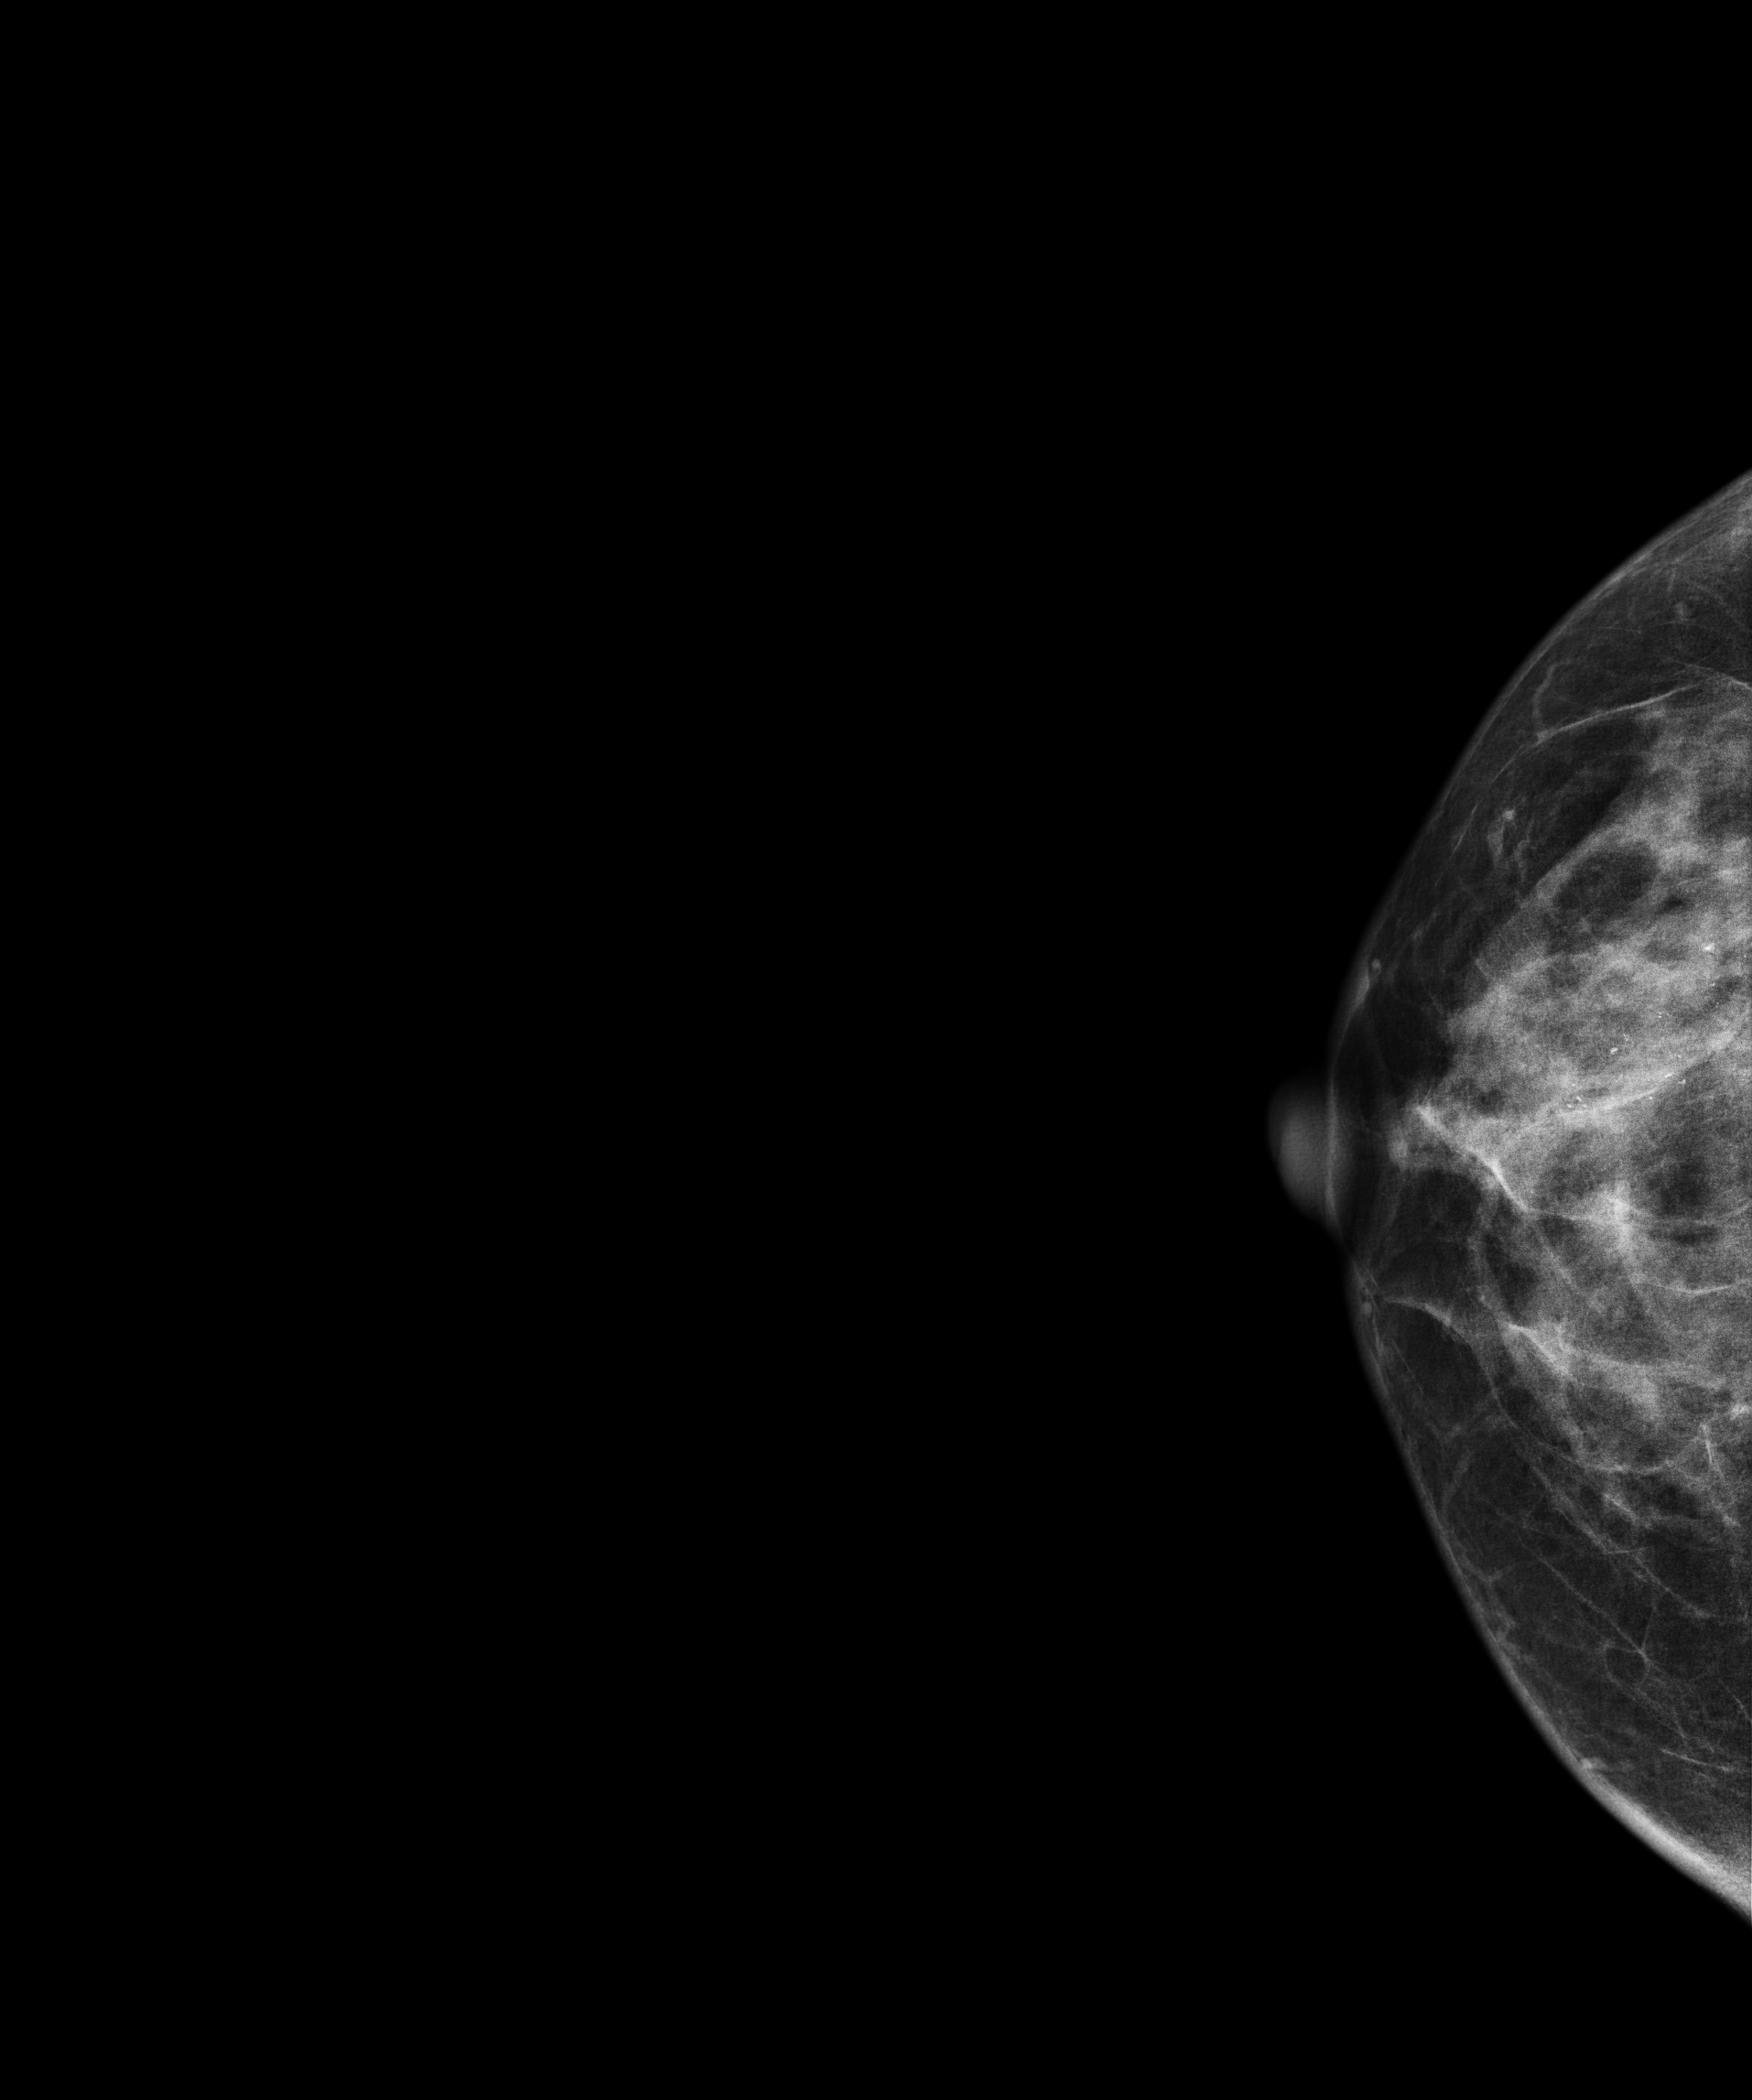
Mammogram — right cranio-caudal. 56 y/o patient.
This breast has a mass and calcifications, pathology-confirmed malignant. Molecular subtype: HER2-enriched.